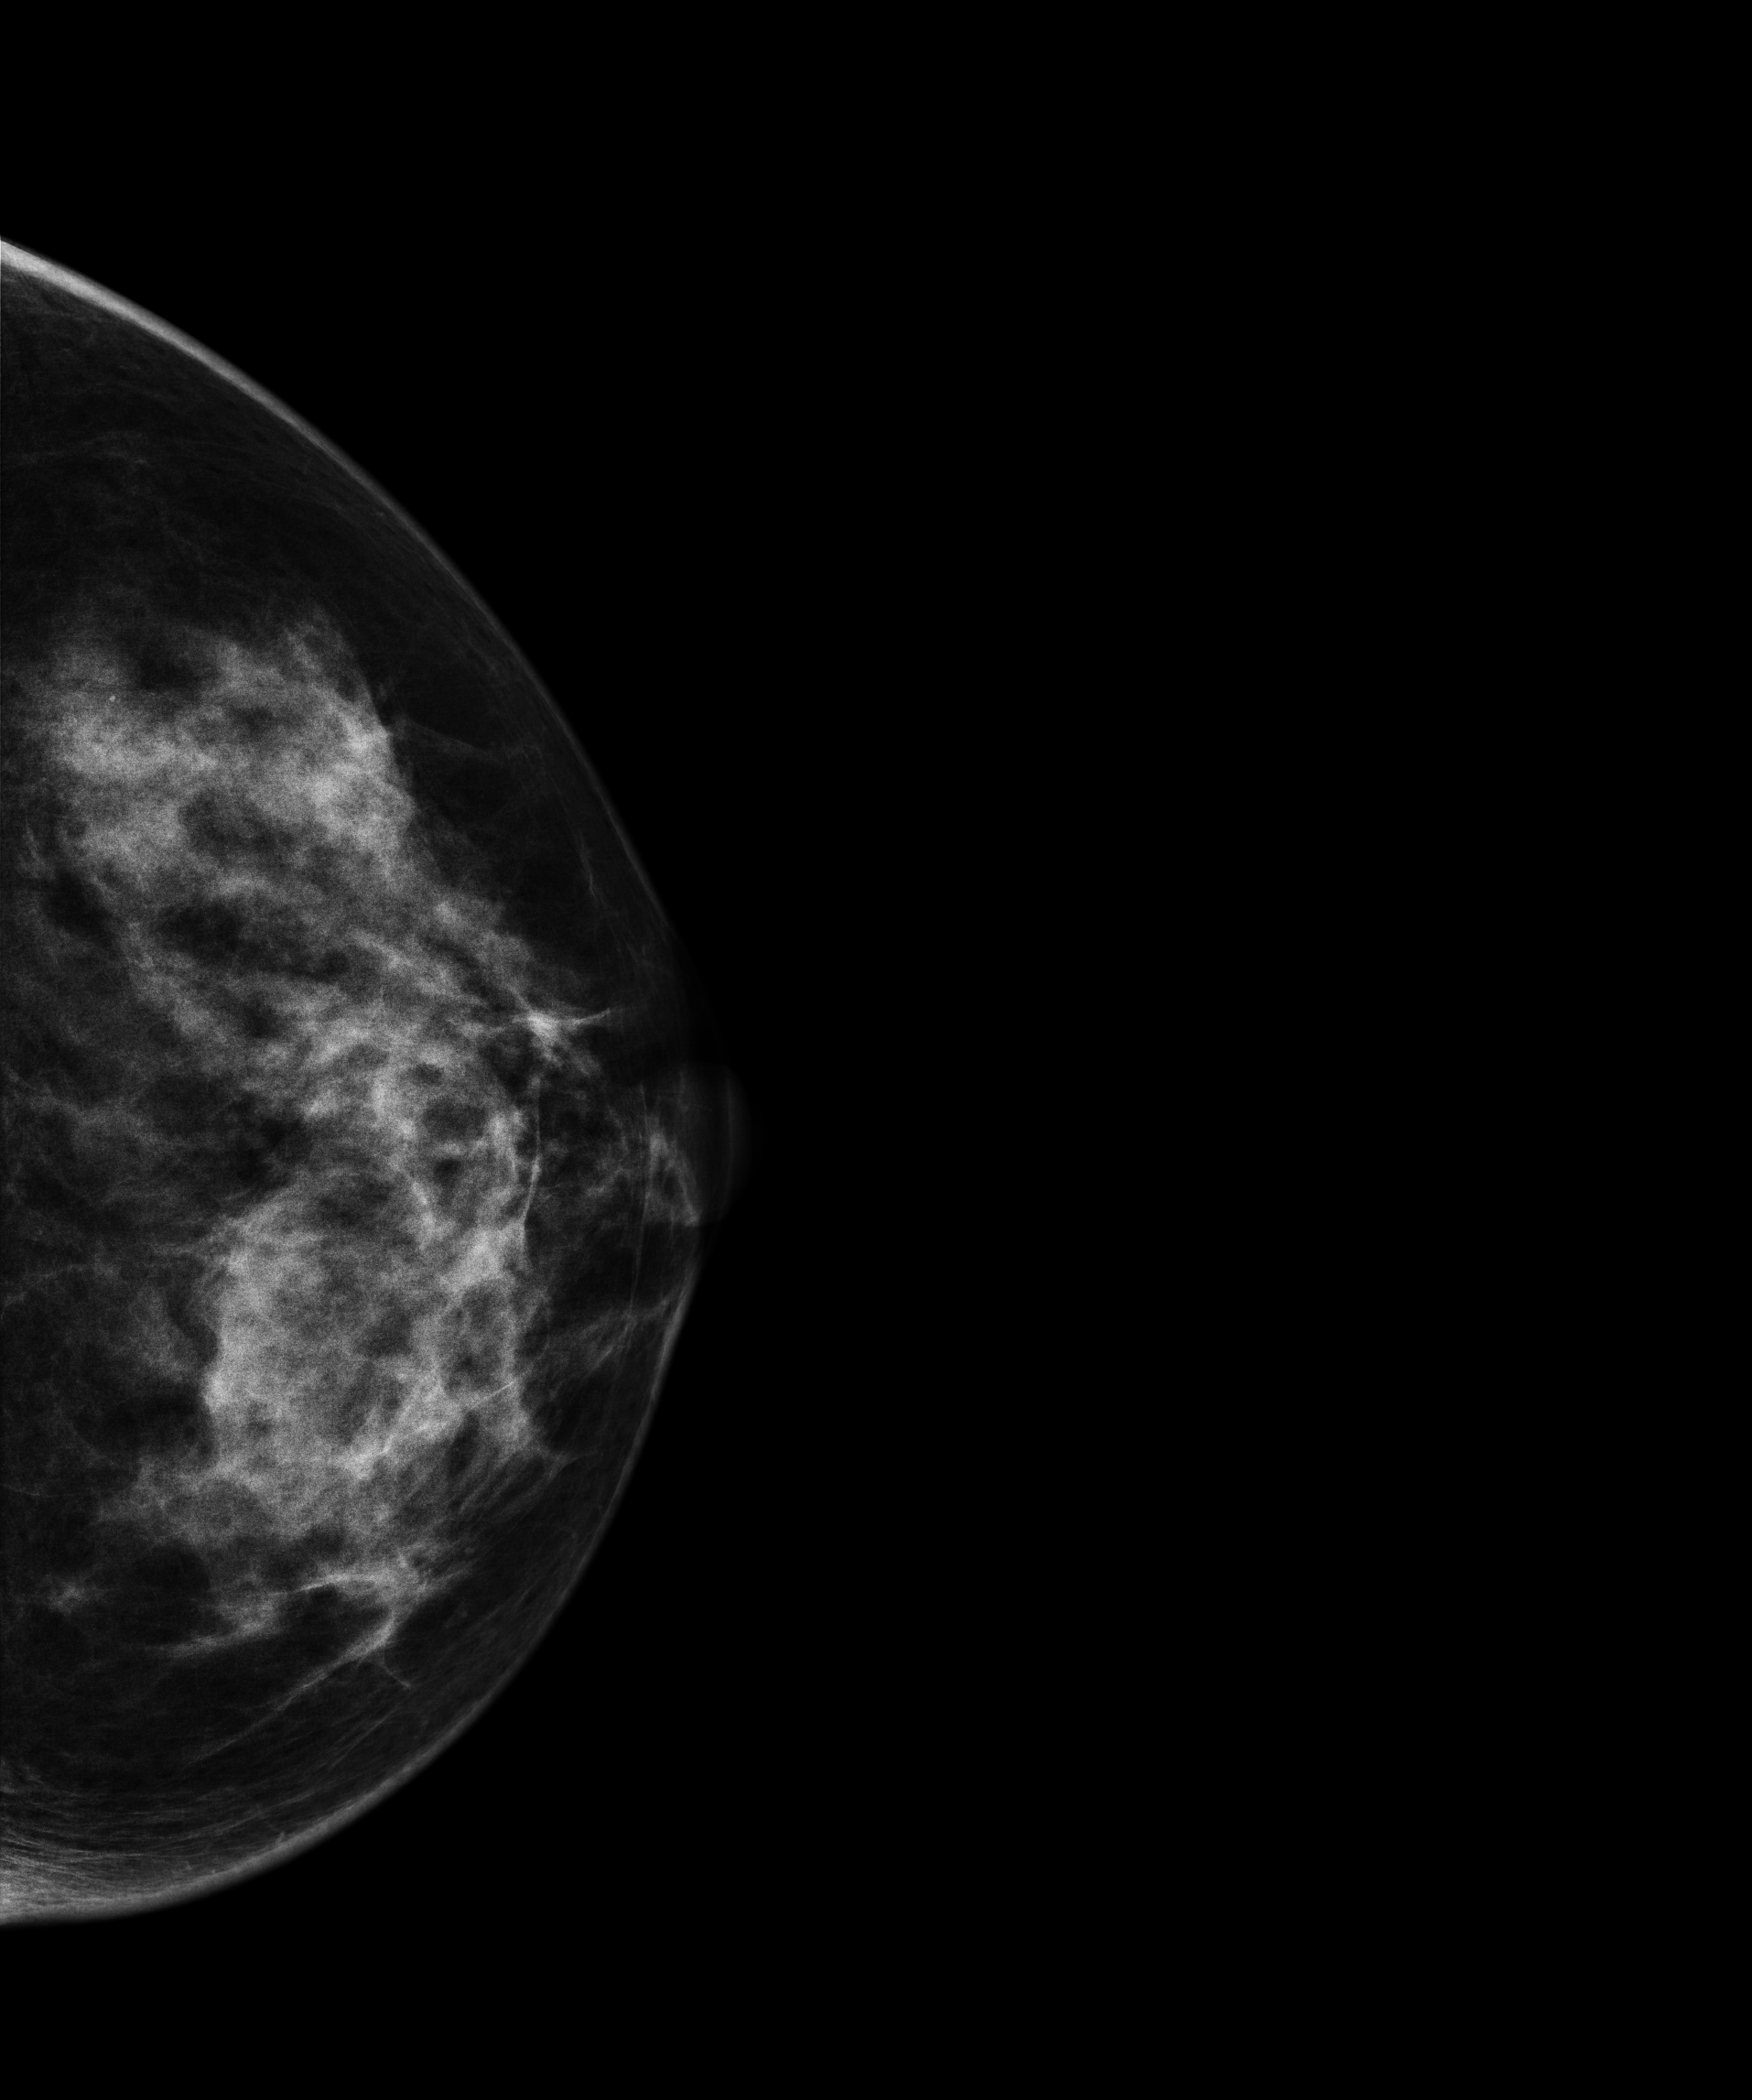
Mammogram — left CC. Patient age 38.
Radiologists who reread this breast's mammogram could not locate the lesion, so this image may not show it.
This breast has a mass, histologically confirmed benign.